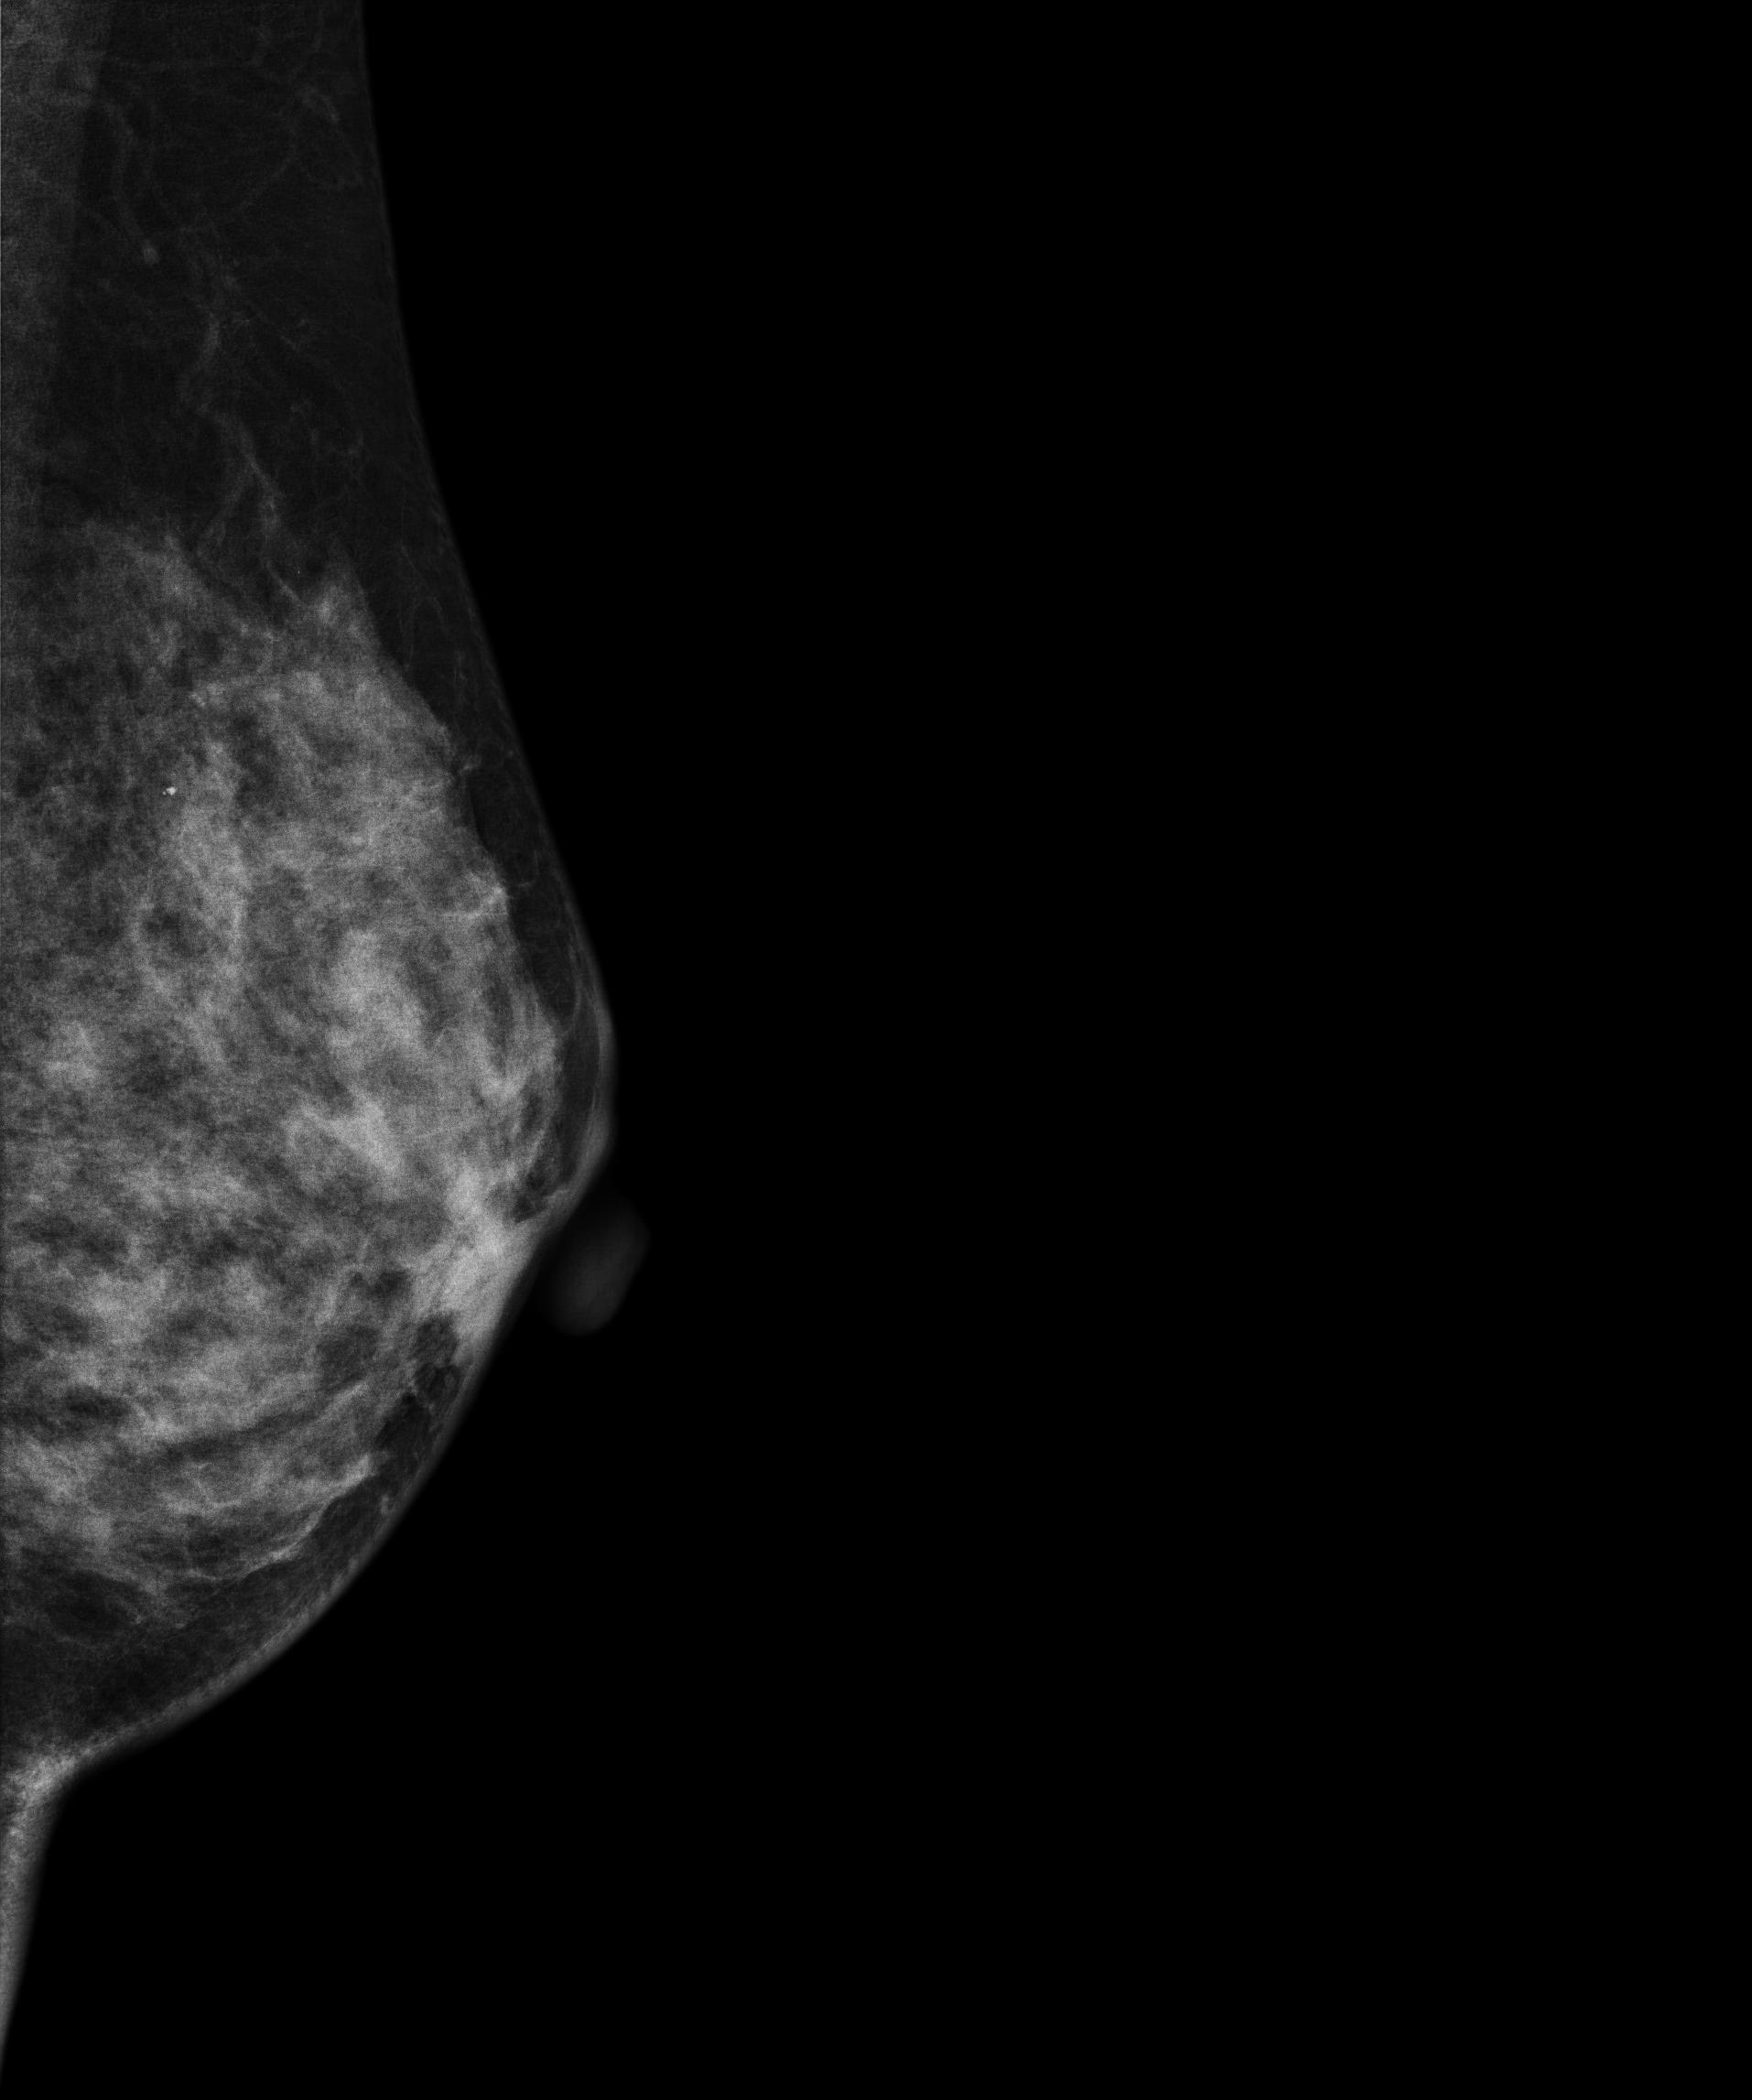
Digital mammography. Left breast, MLO projection. 43 y/o patient.
Contralateral breast — no documented abnormality on this side.